MLO mammogram of the right breast. 49-year-old patient.
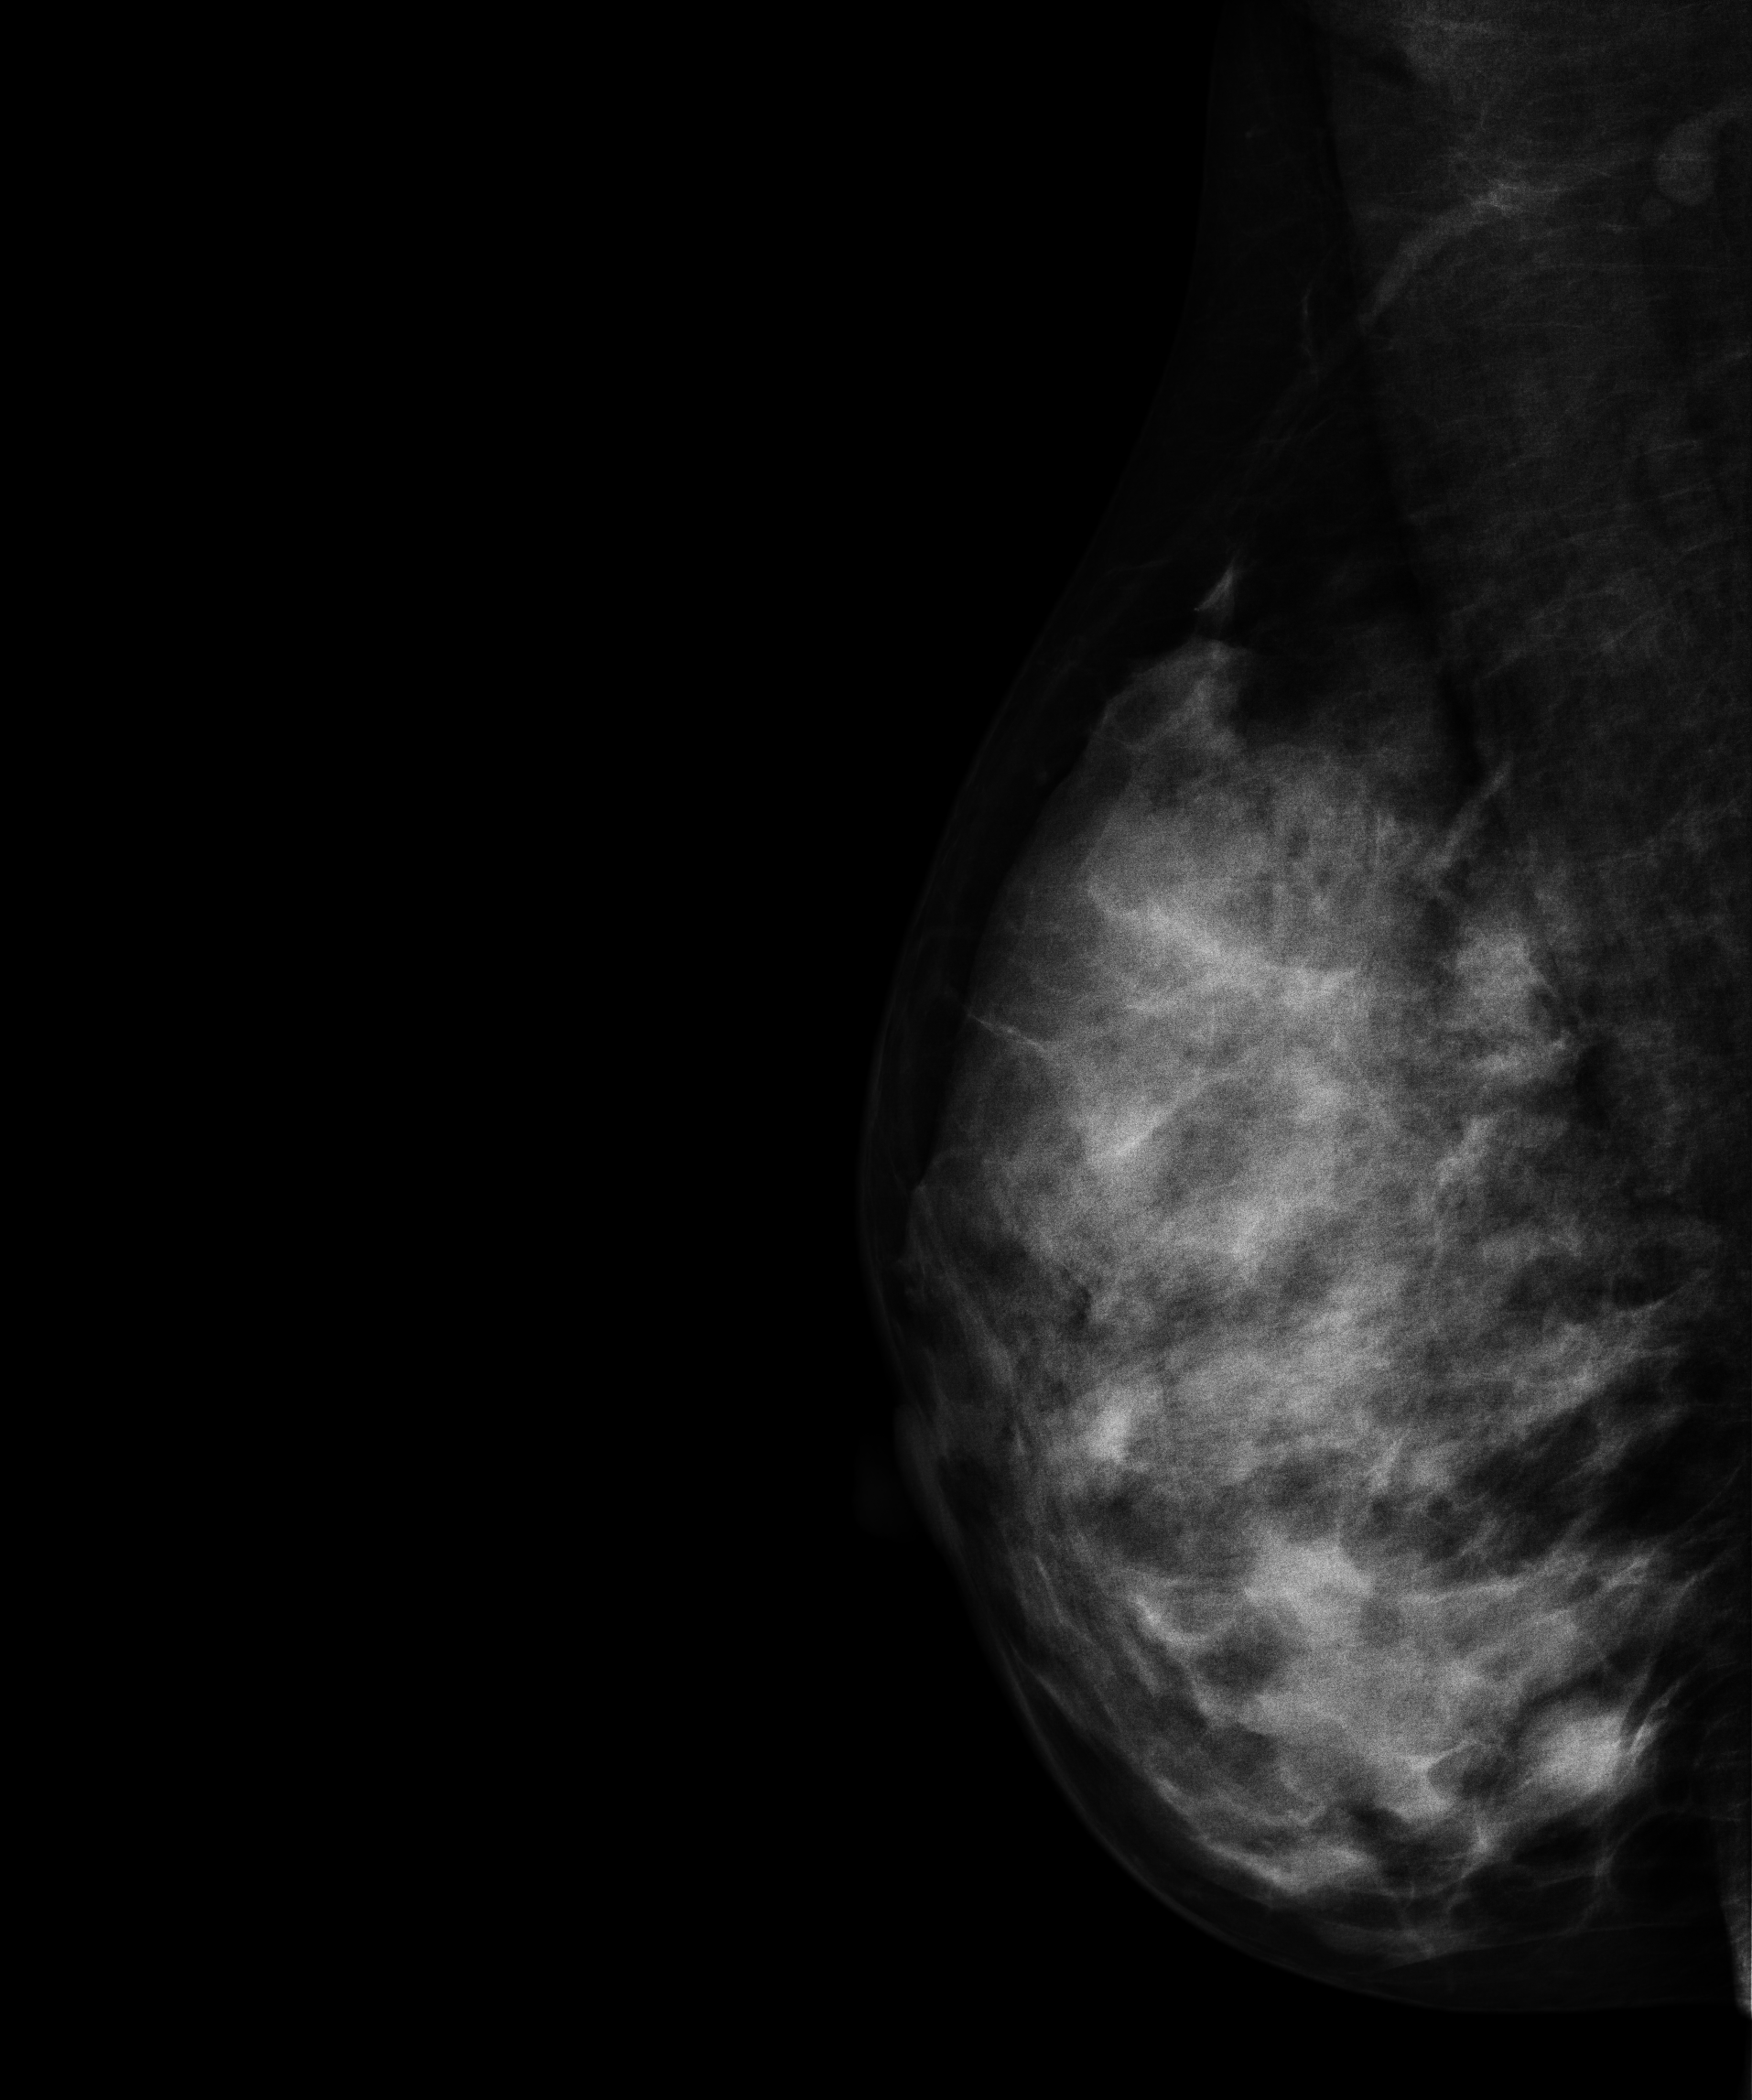
Contralateral breast — no documented abnormality on this side.